CC mammogram of the left breast. 48 y/o patient.
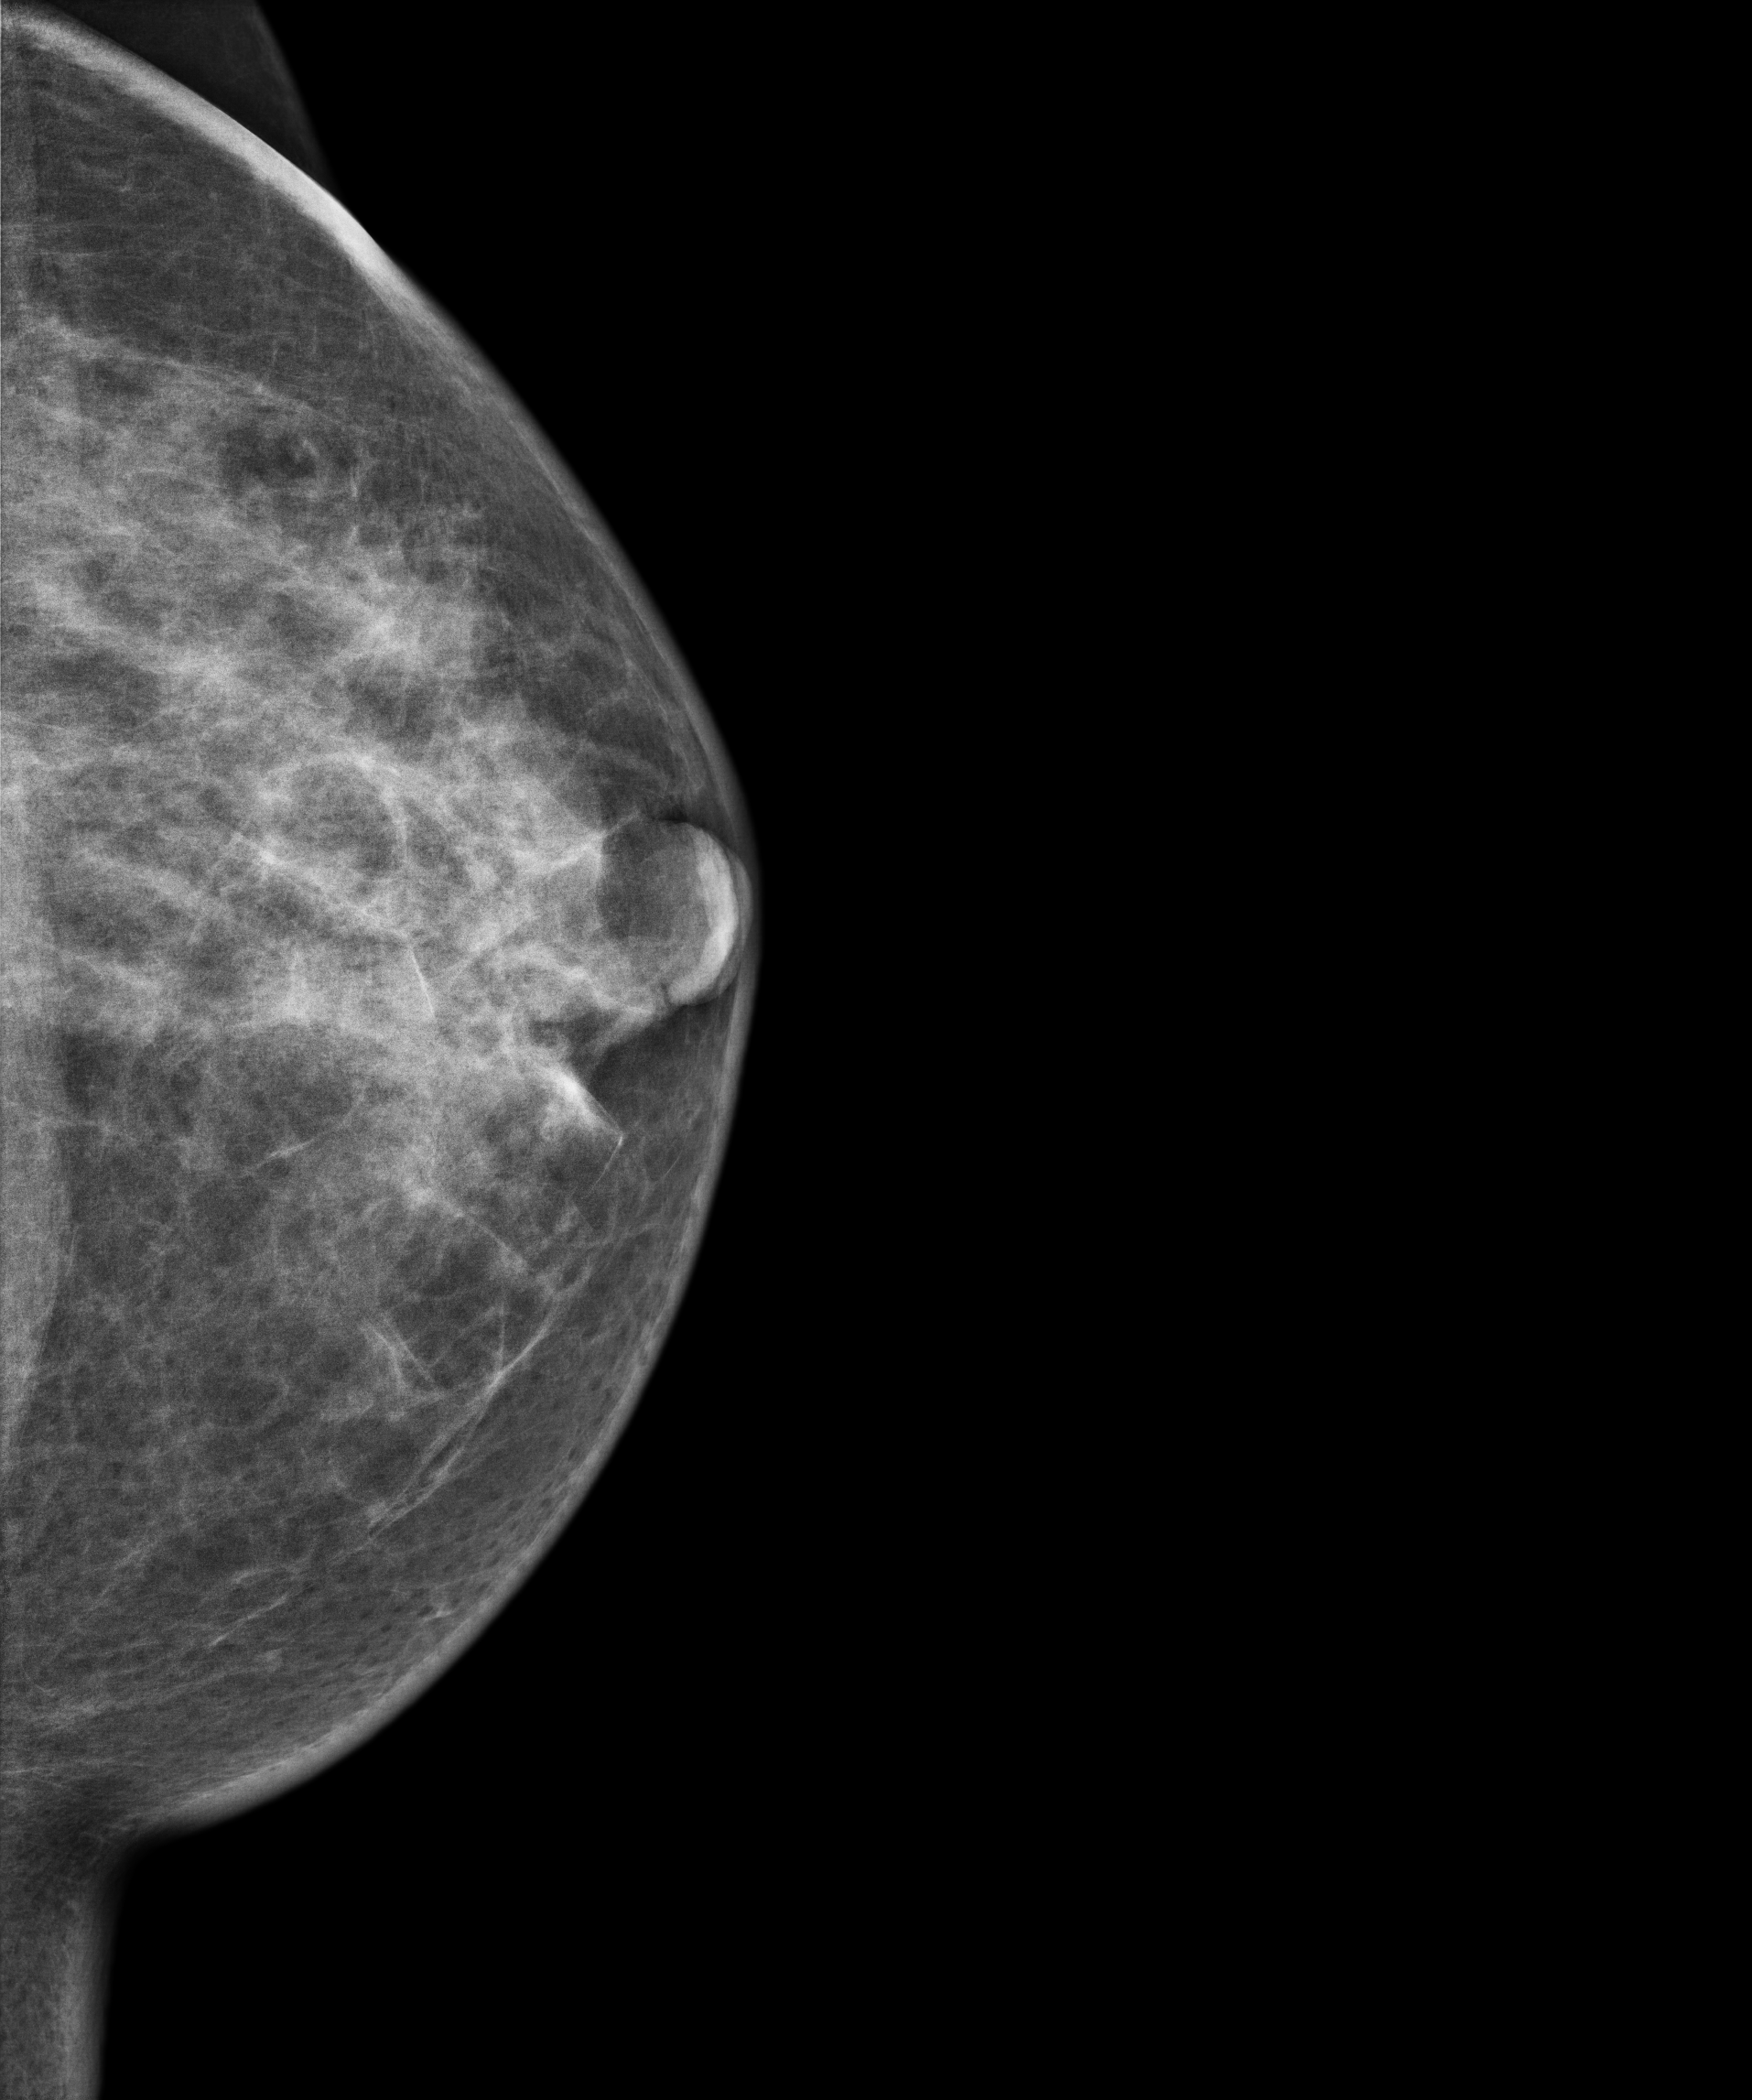
This breast has a mass, pathology-confirmed malignant. Molecular subtype: luminal B.